Right-breast mammogram, cranio-caudal. Patient age 41.
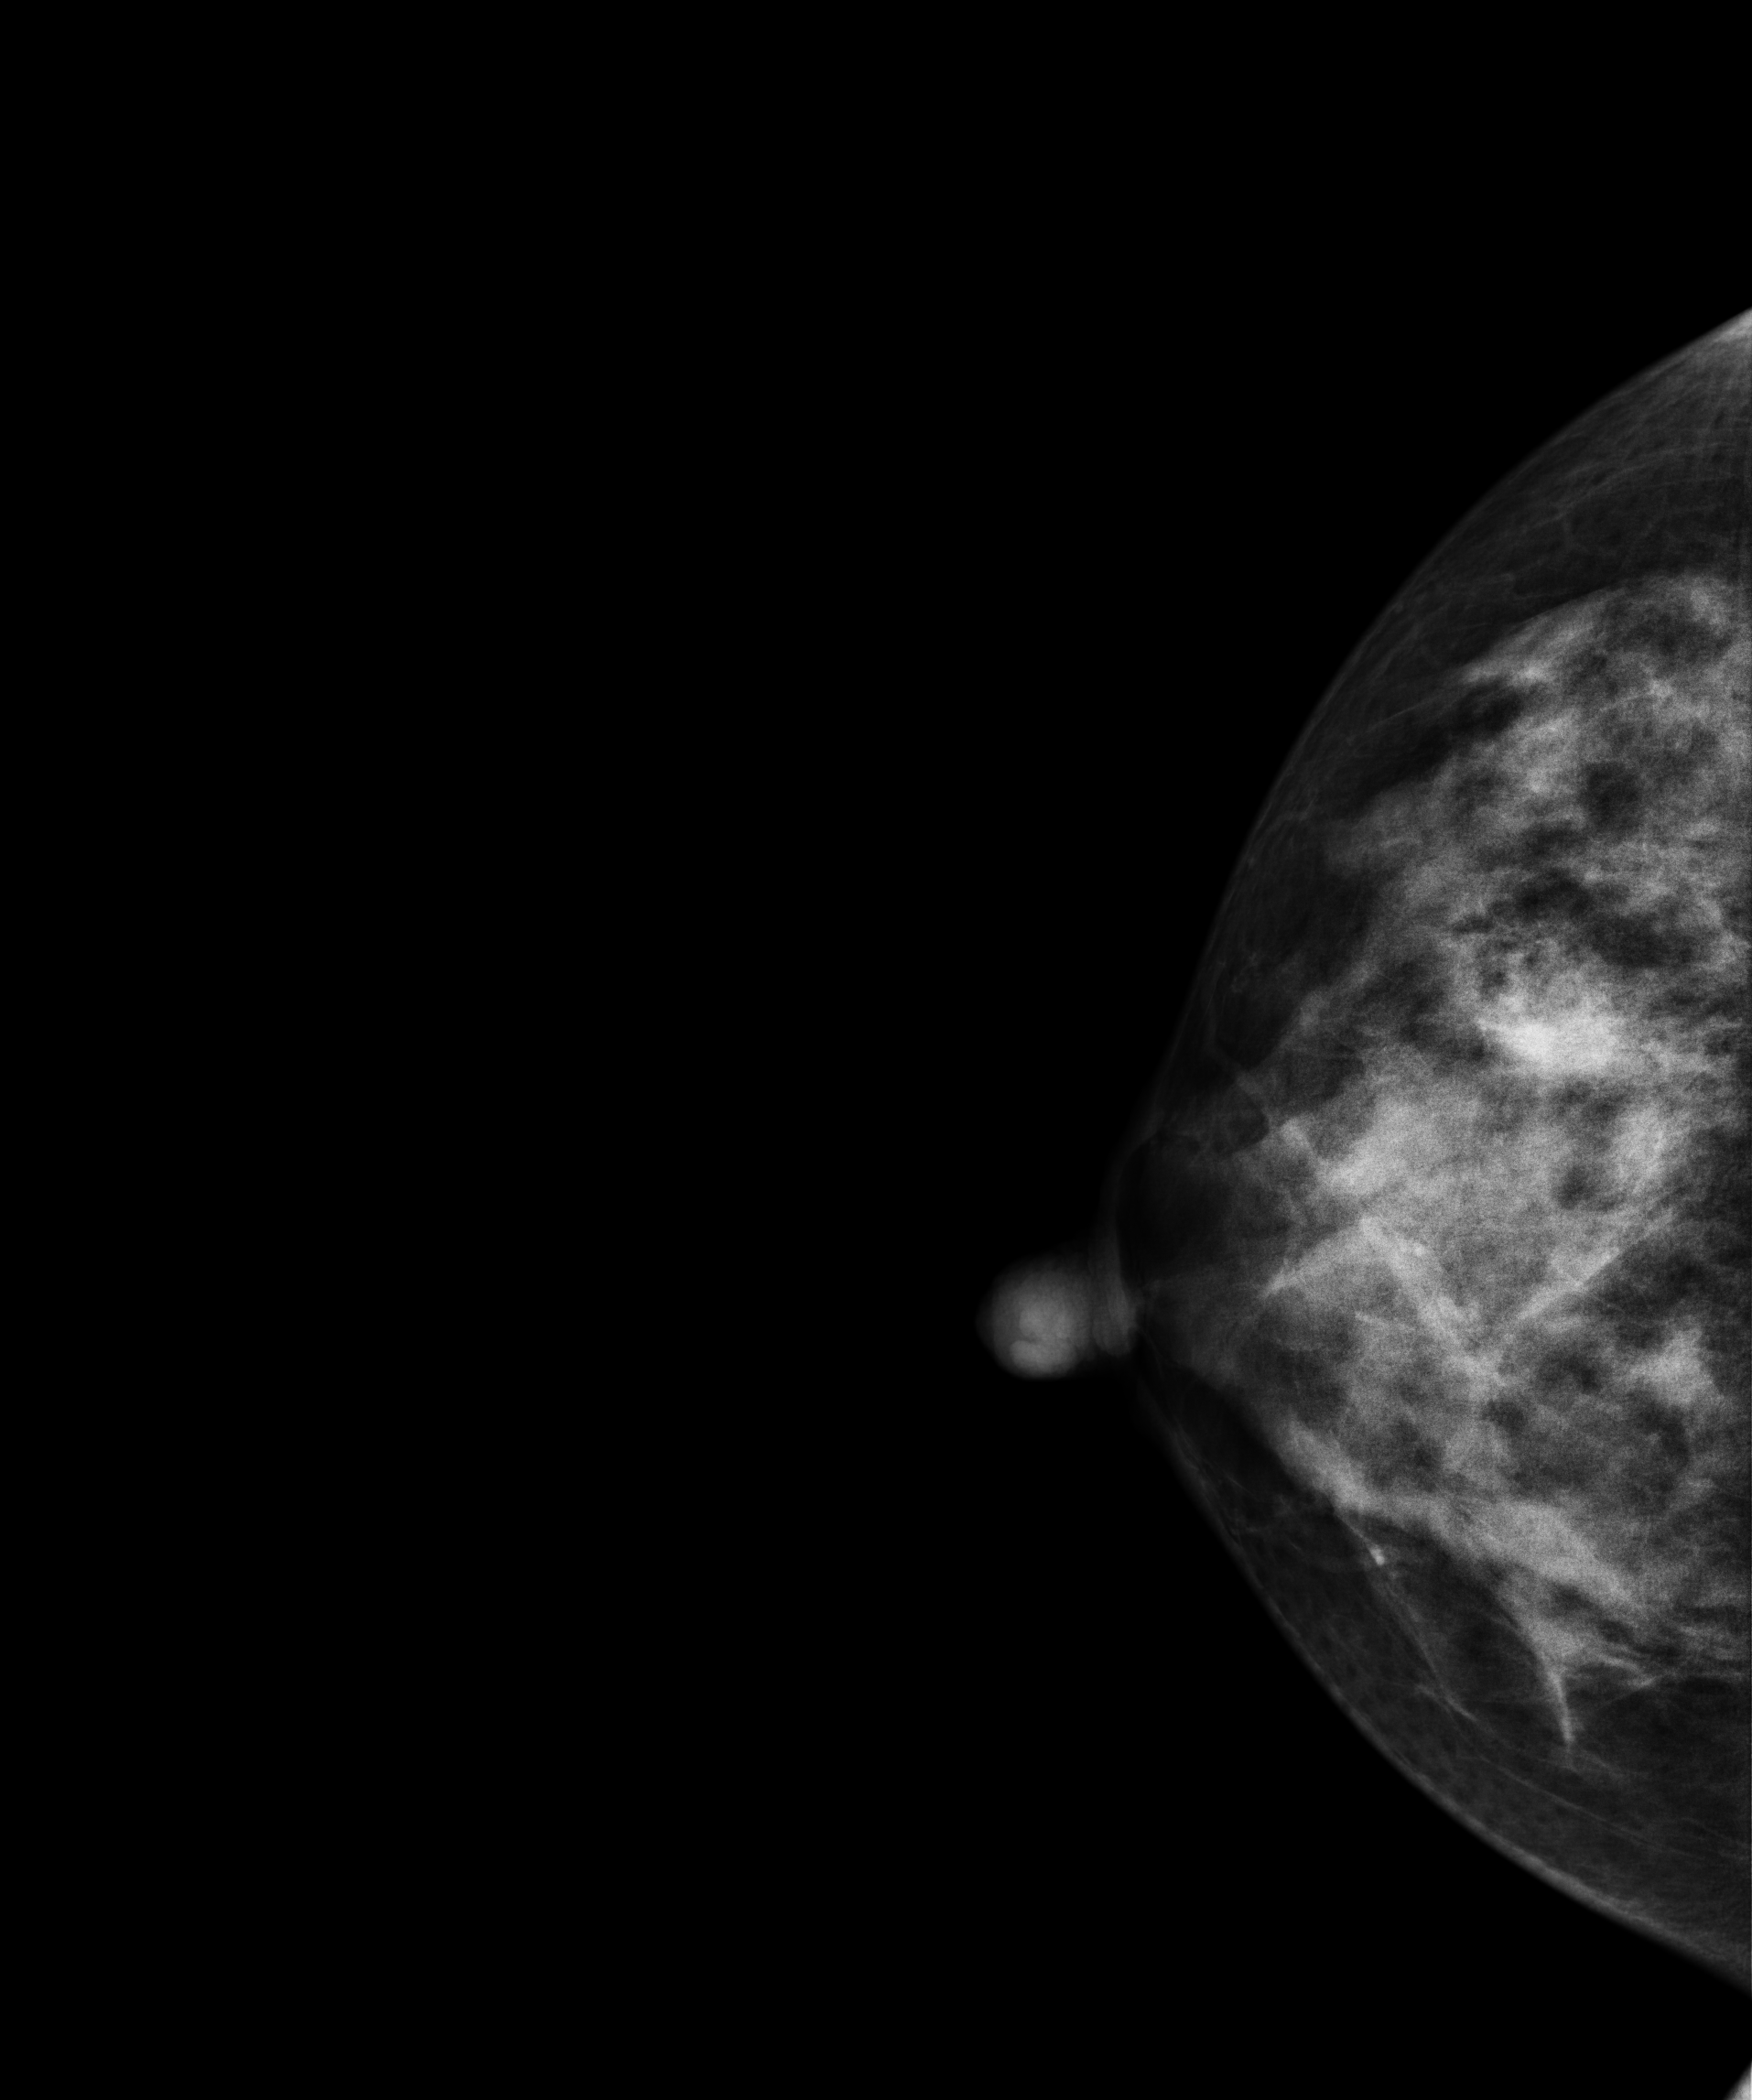
This breast has a mass, histologically confirmed malignant. Molecular subtype: luminal B.